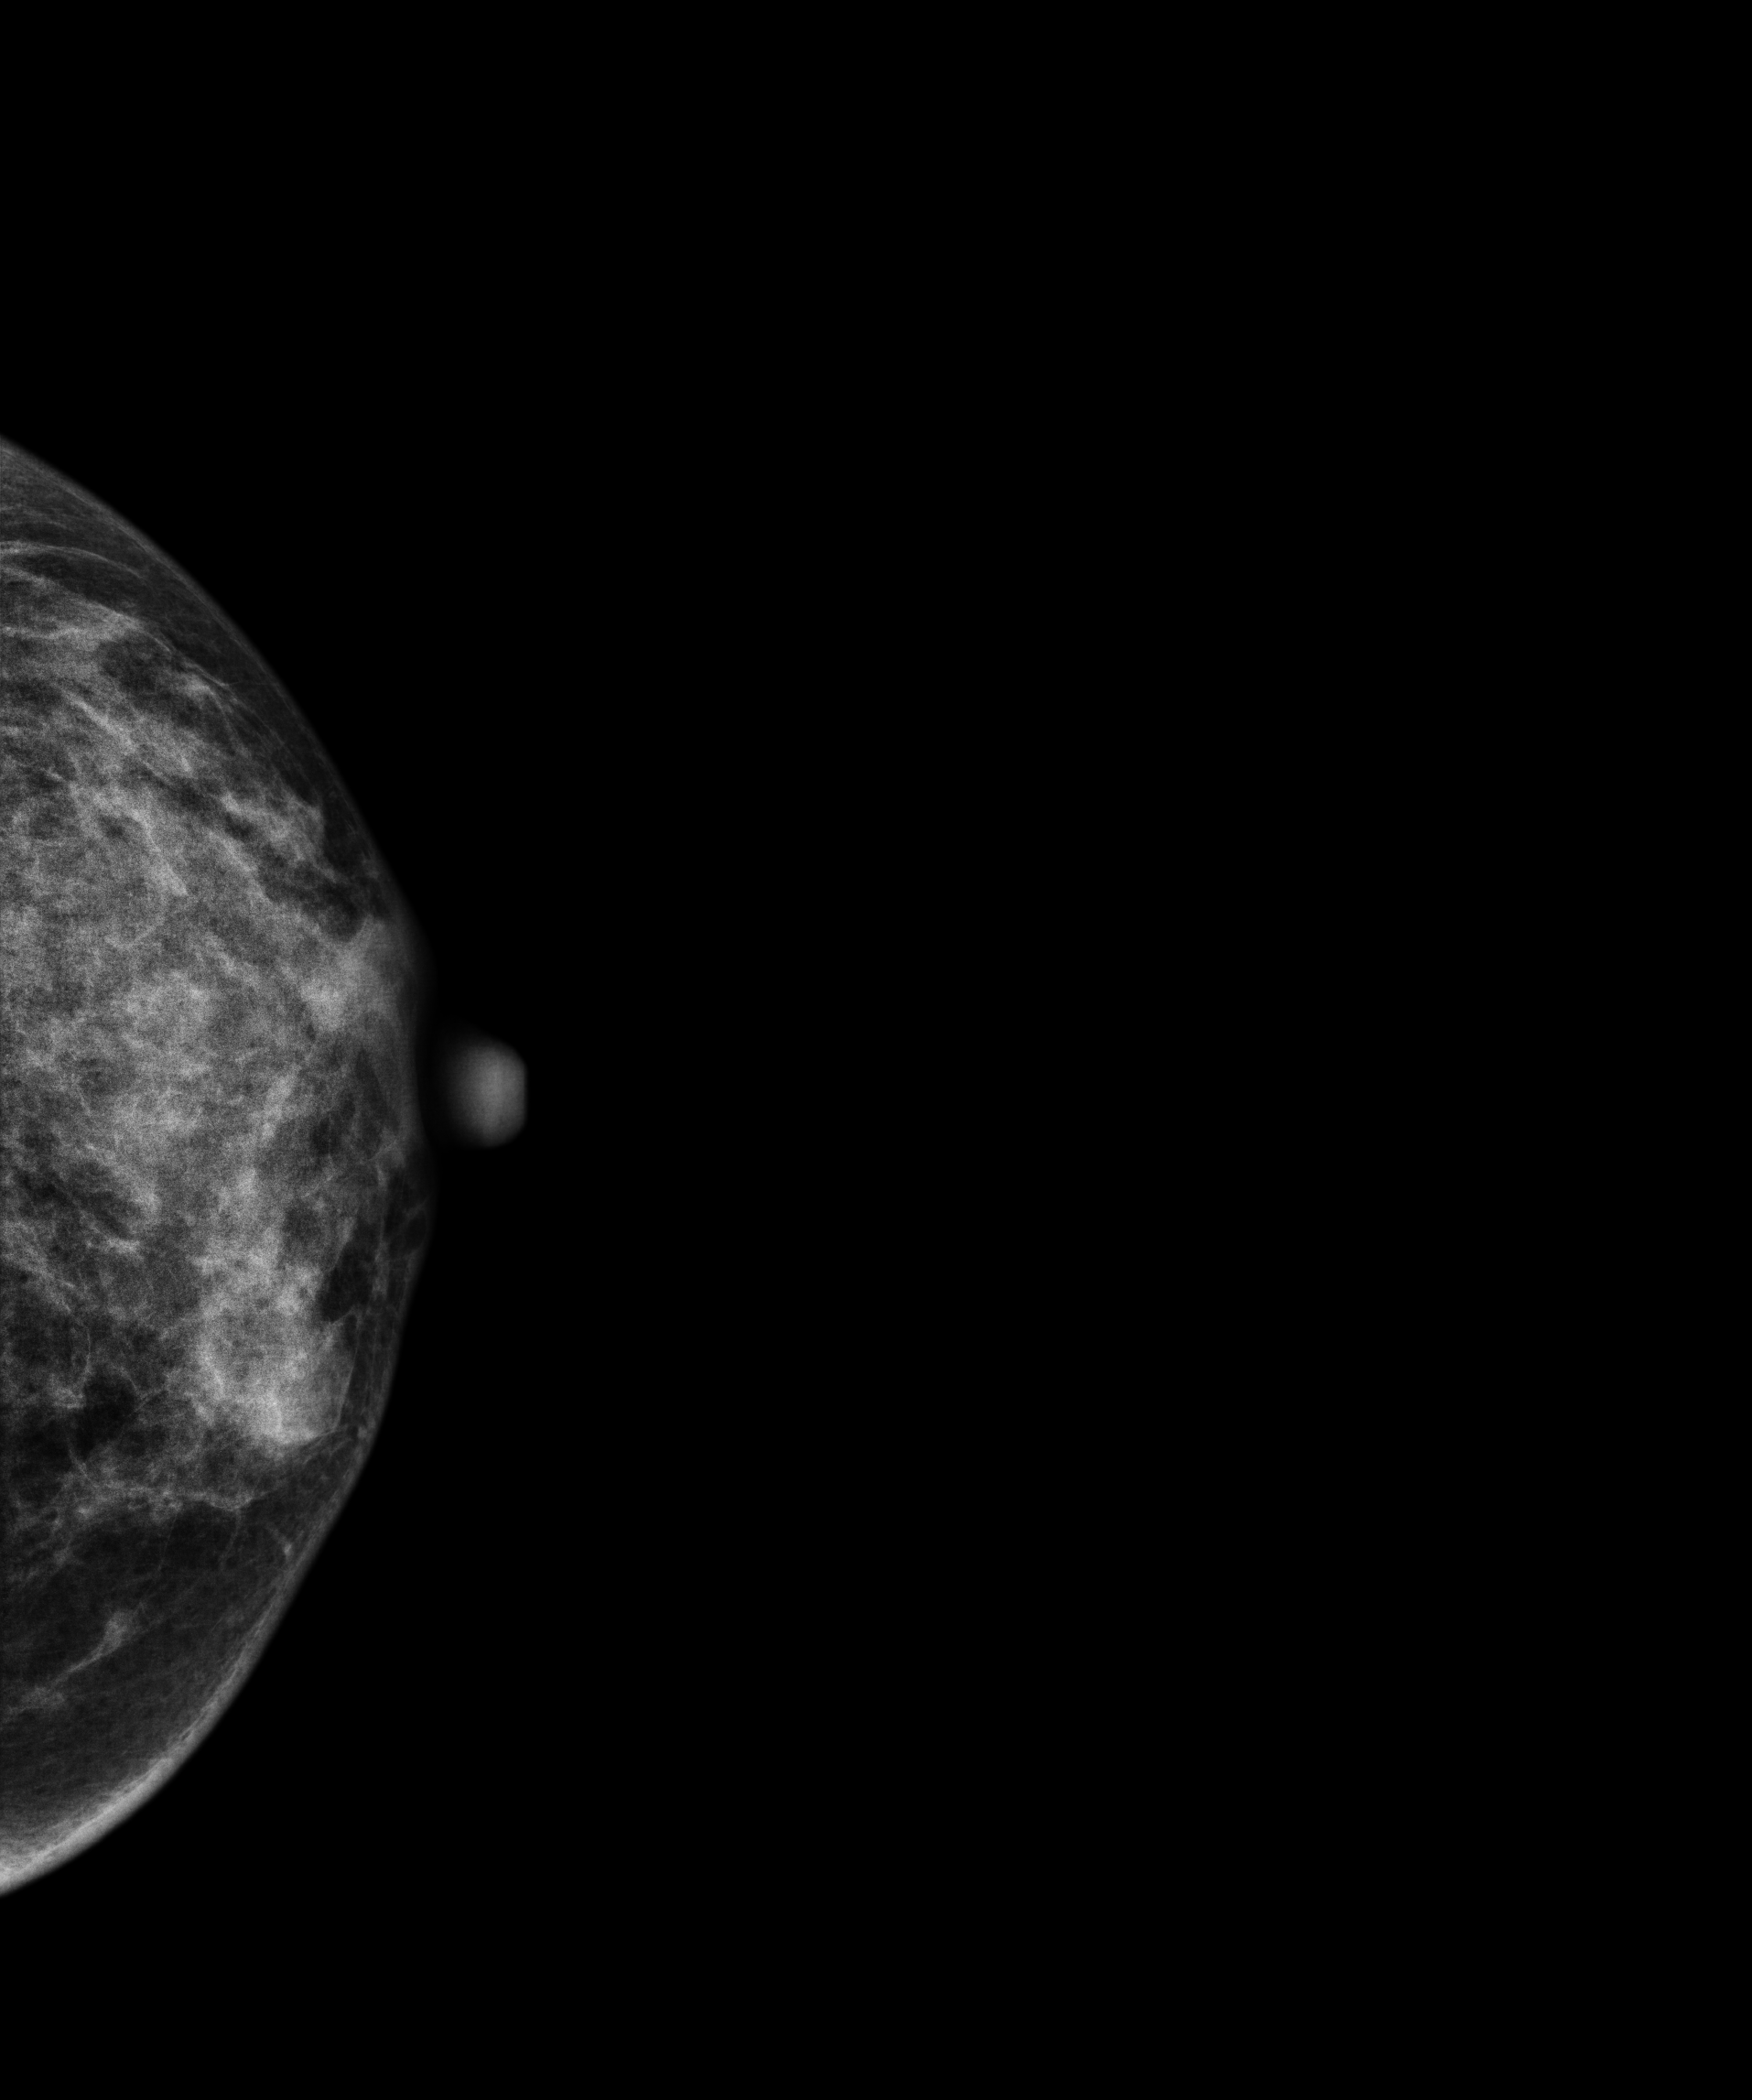
Cranio-caudal mammogram of the left breast. 35-year-old patient.
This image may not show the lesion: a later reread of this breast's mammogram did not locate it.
This breast has a mass, pathology-confirmed benign.